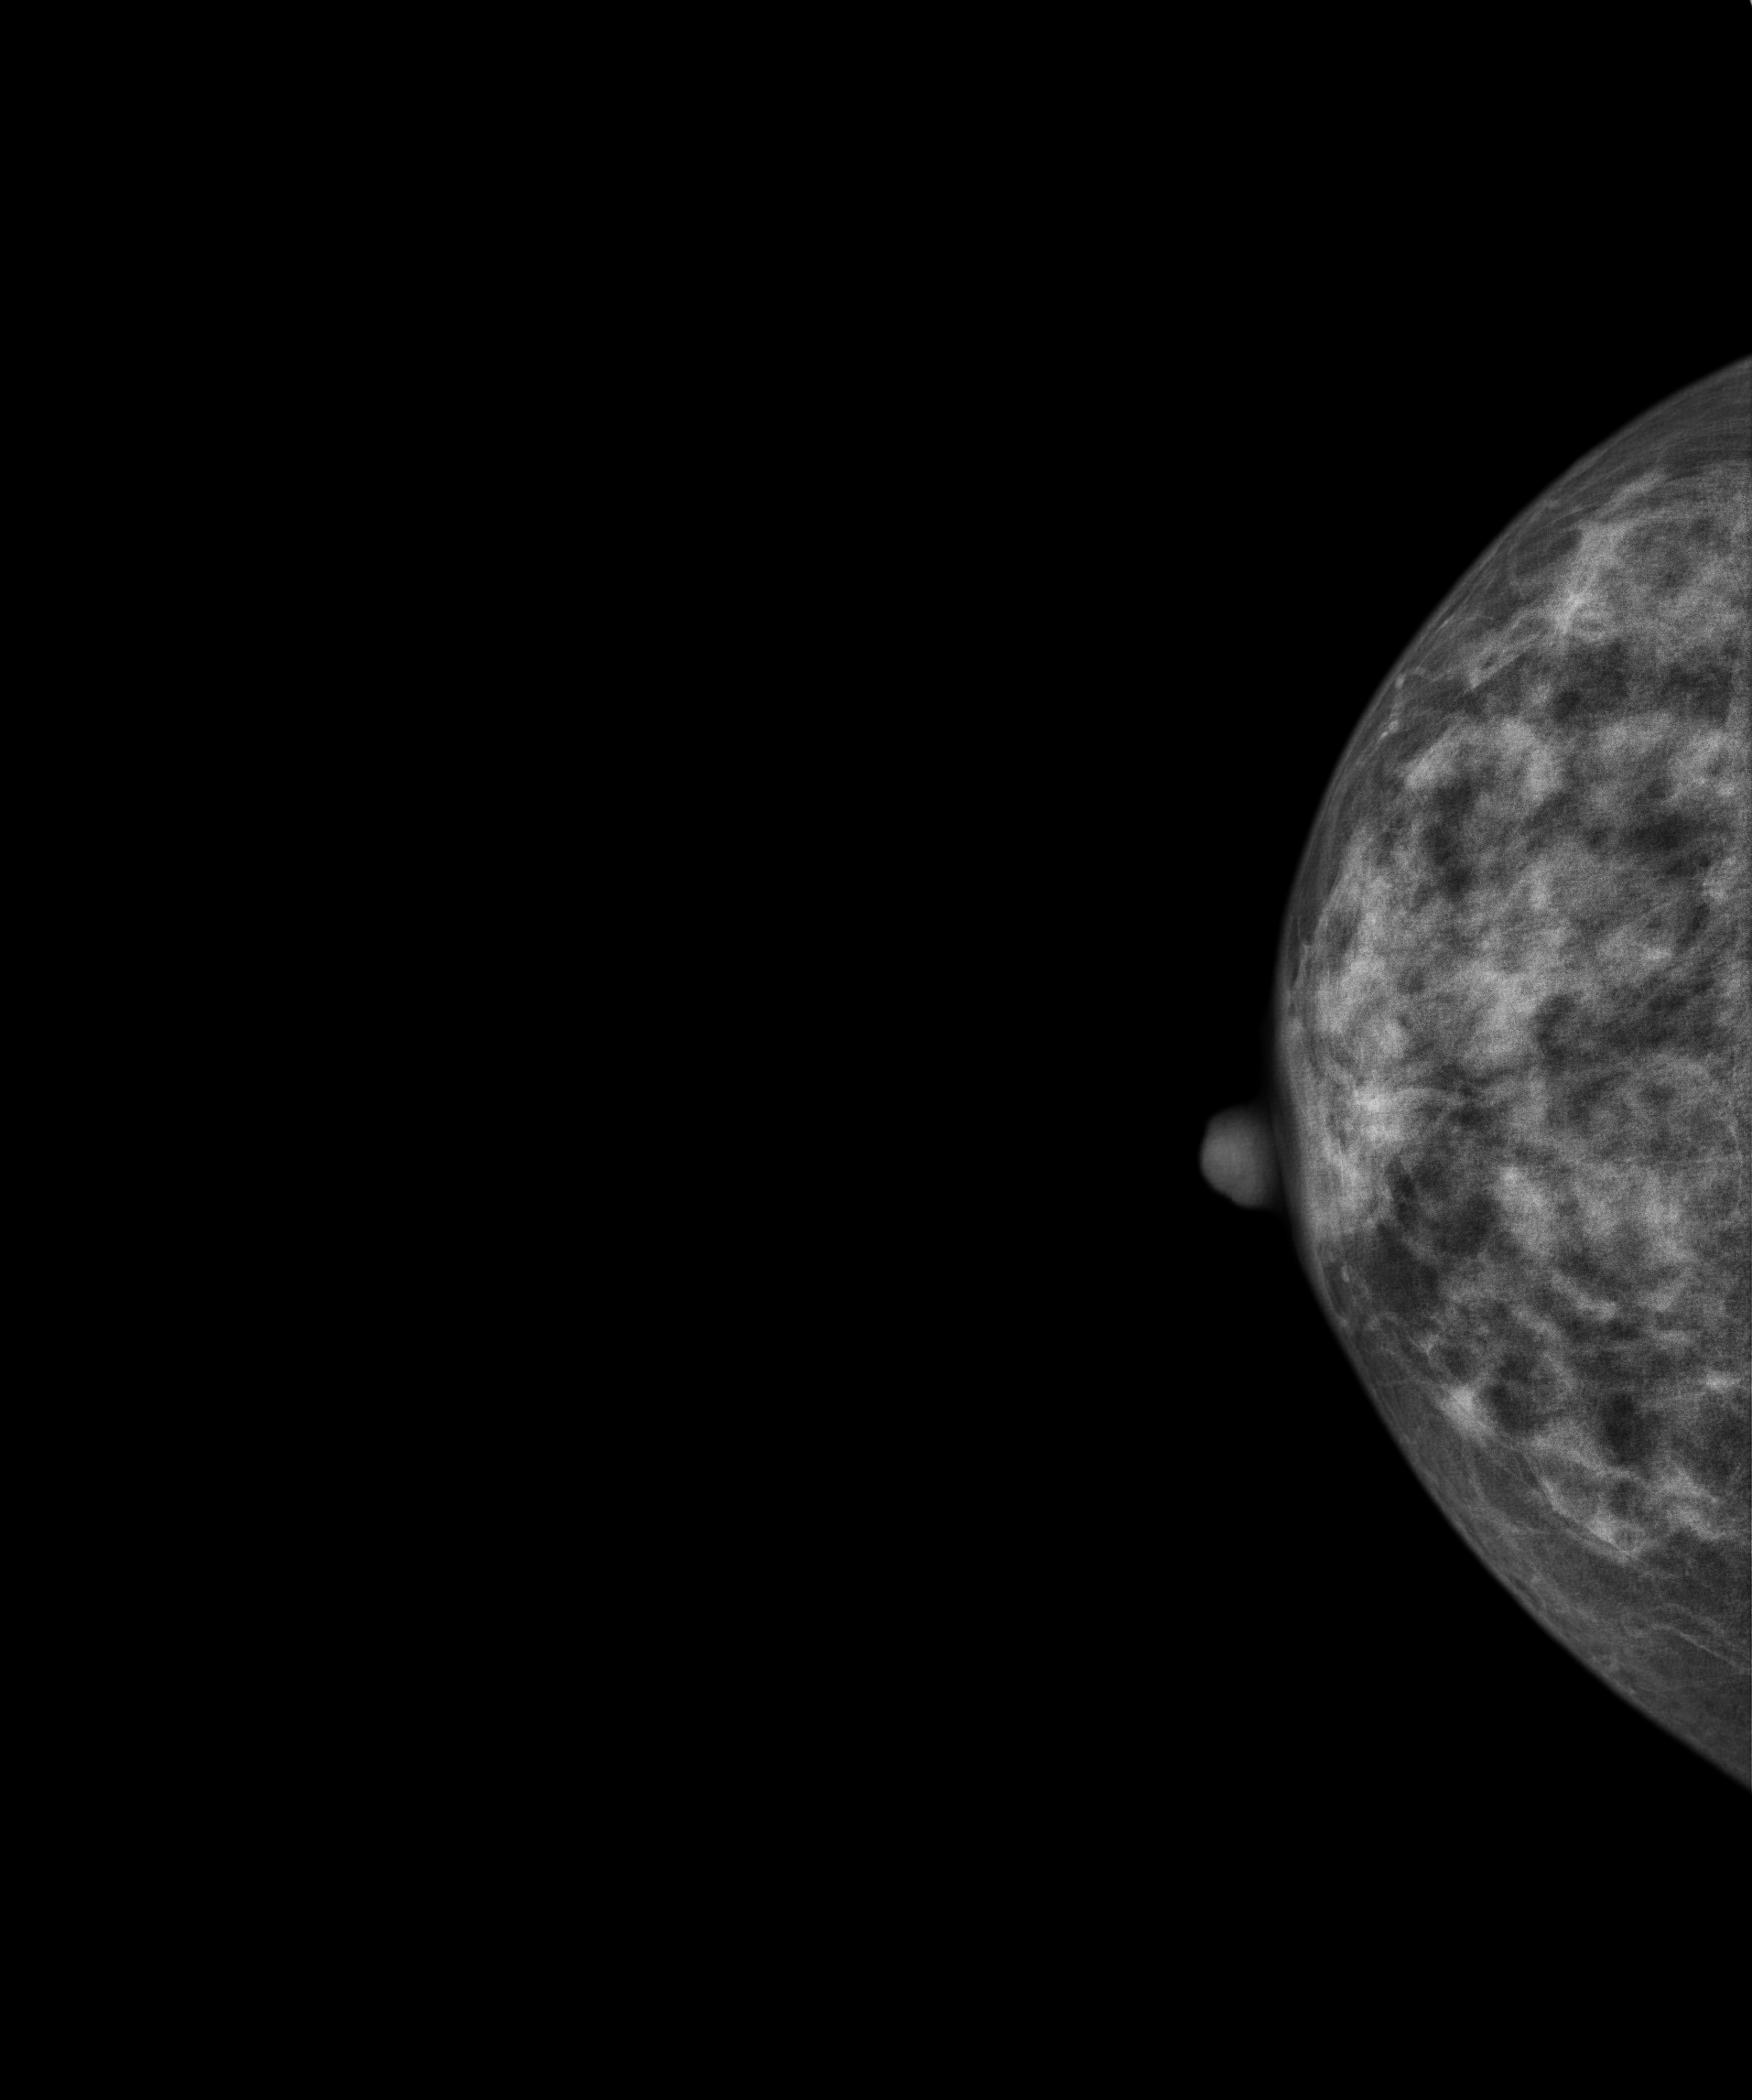
Digital mammography. Right breast, CC projection. Patient age 52.
Contralateral breast — no documented abnormality on this side.